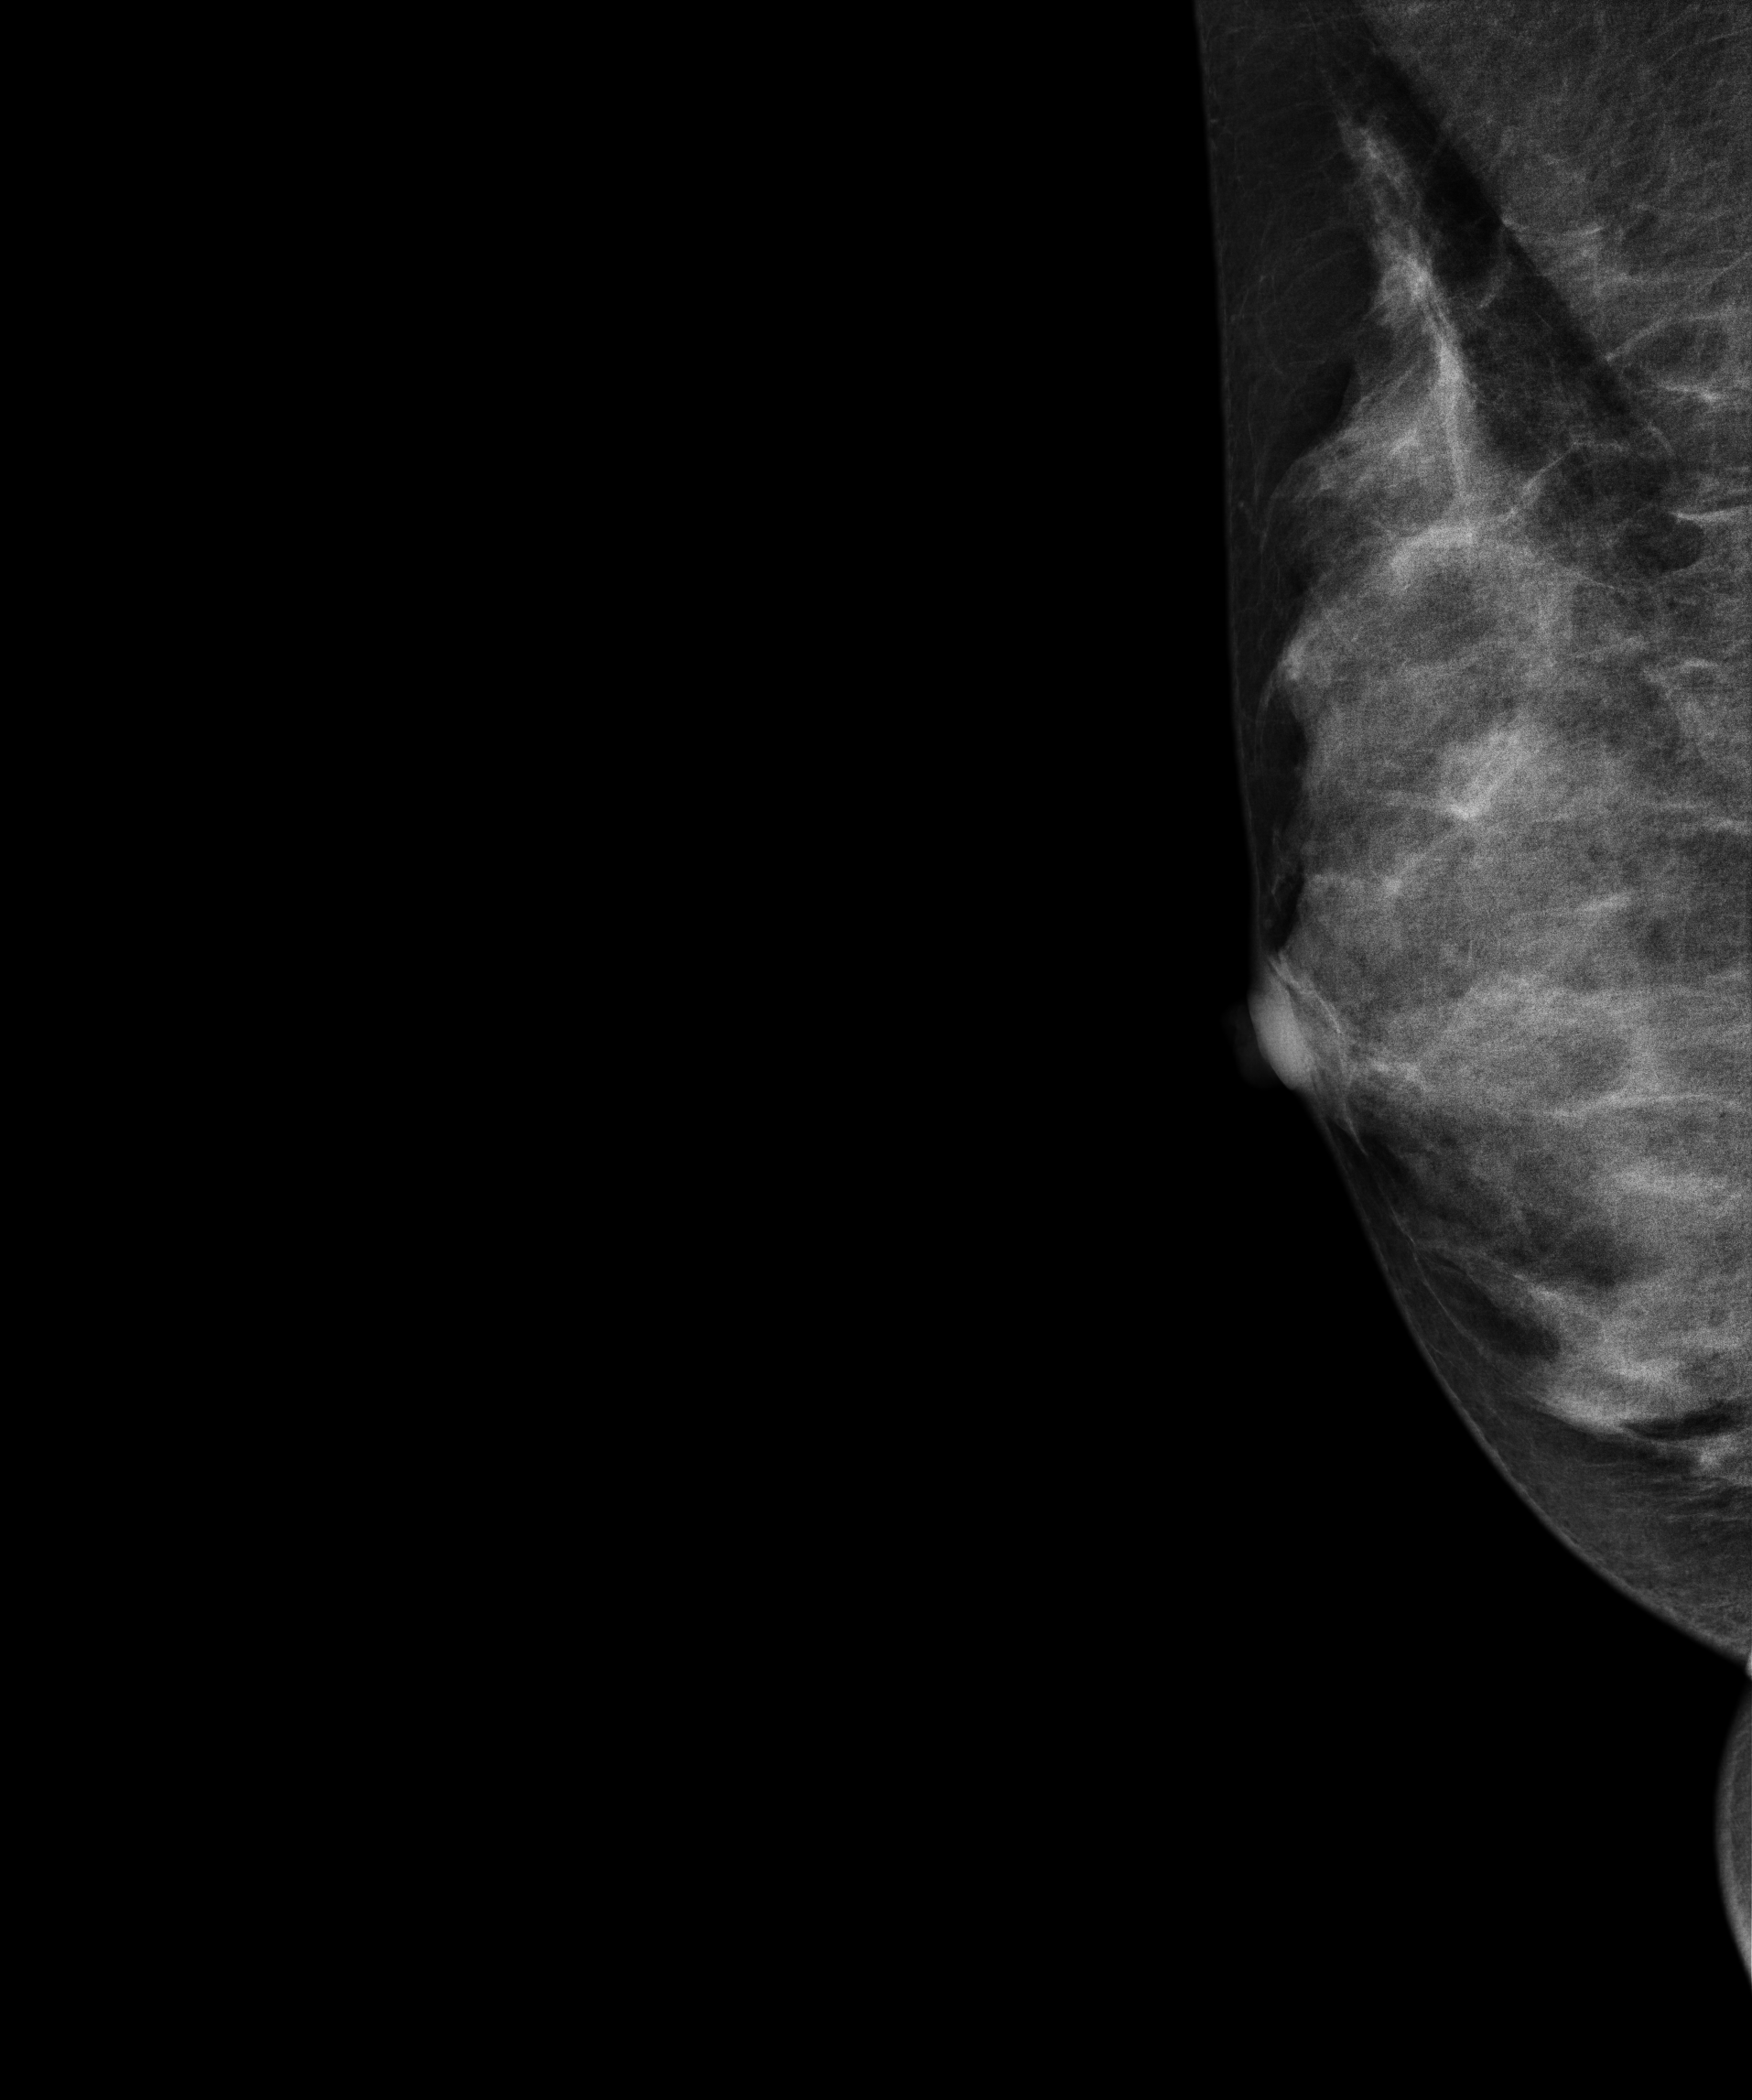
Mammogram, right breast, medio-lateral oblique view. Patient age 34.
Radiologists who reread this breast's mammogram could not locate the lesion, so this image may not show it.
This breast has a mass, biopsy-proven benign.